Mammogram, right breast, cranio-caudal view. 46-year-old patient.
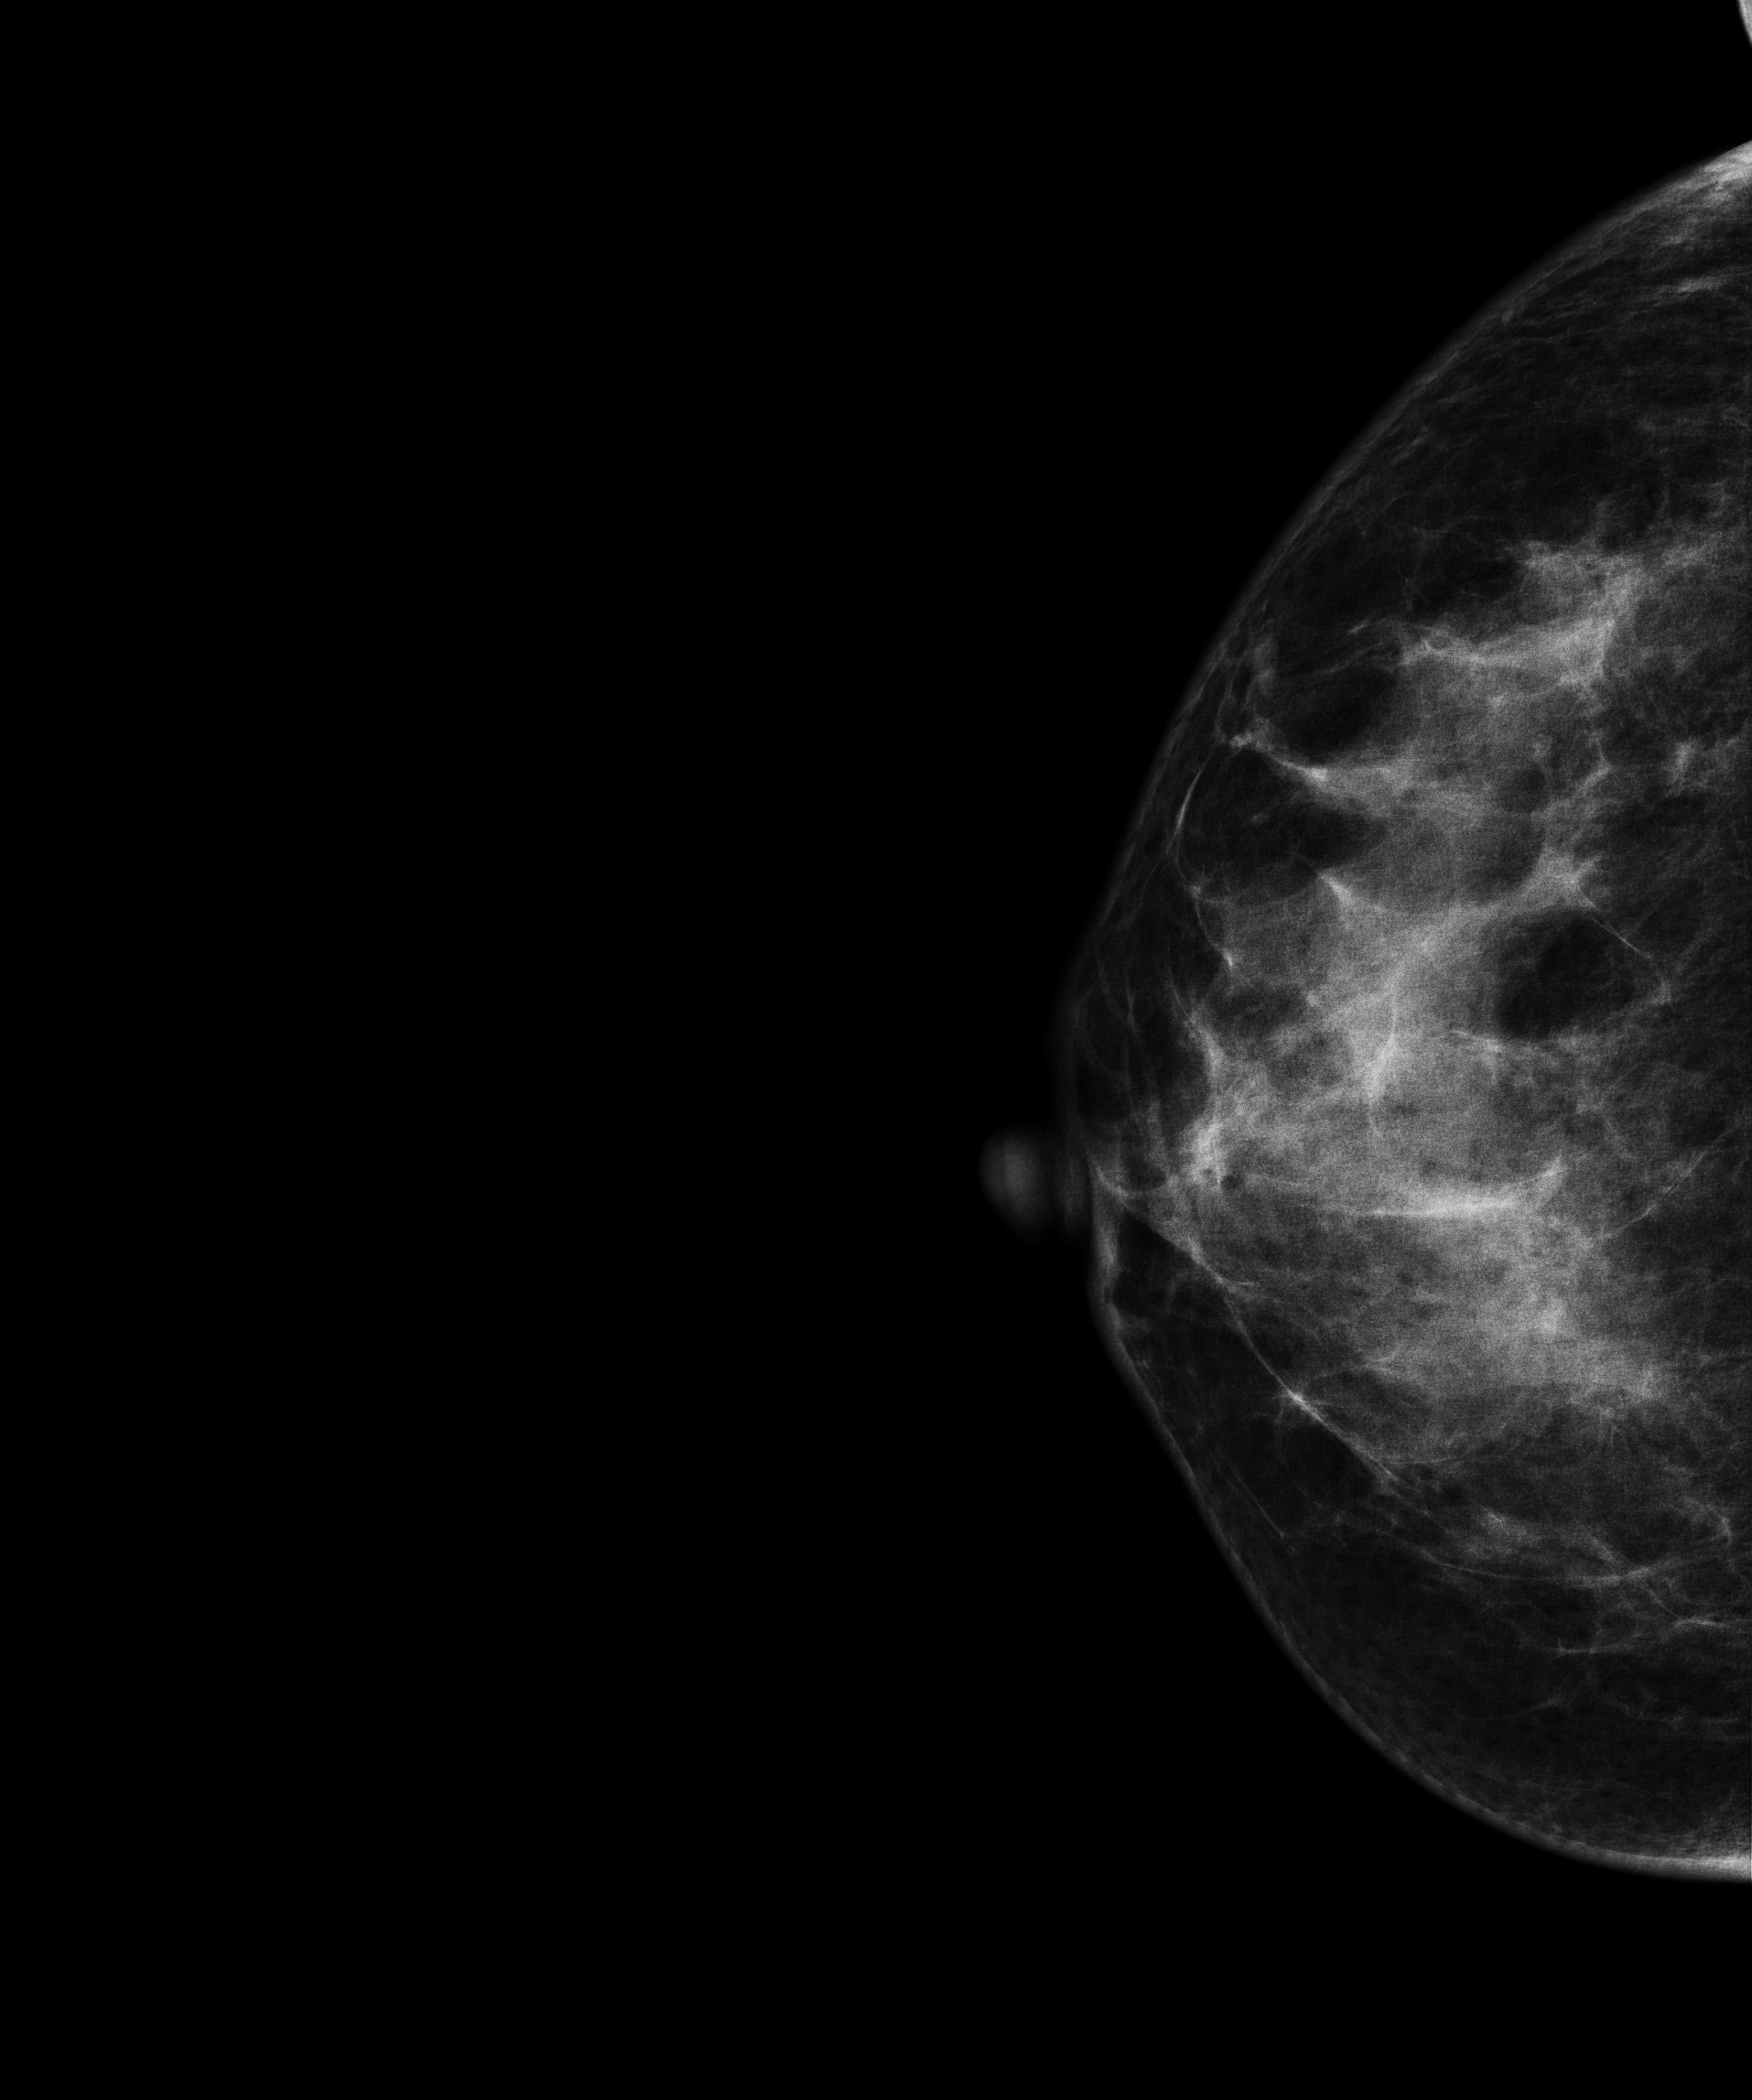
This breast has a mass, histologically confirmed malignant. Molecular subtype: triple-negative.